CC mammogram of the left breast. 39 y/o patient.
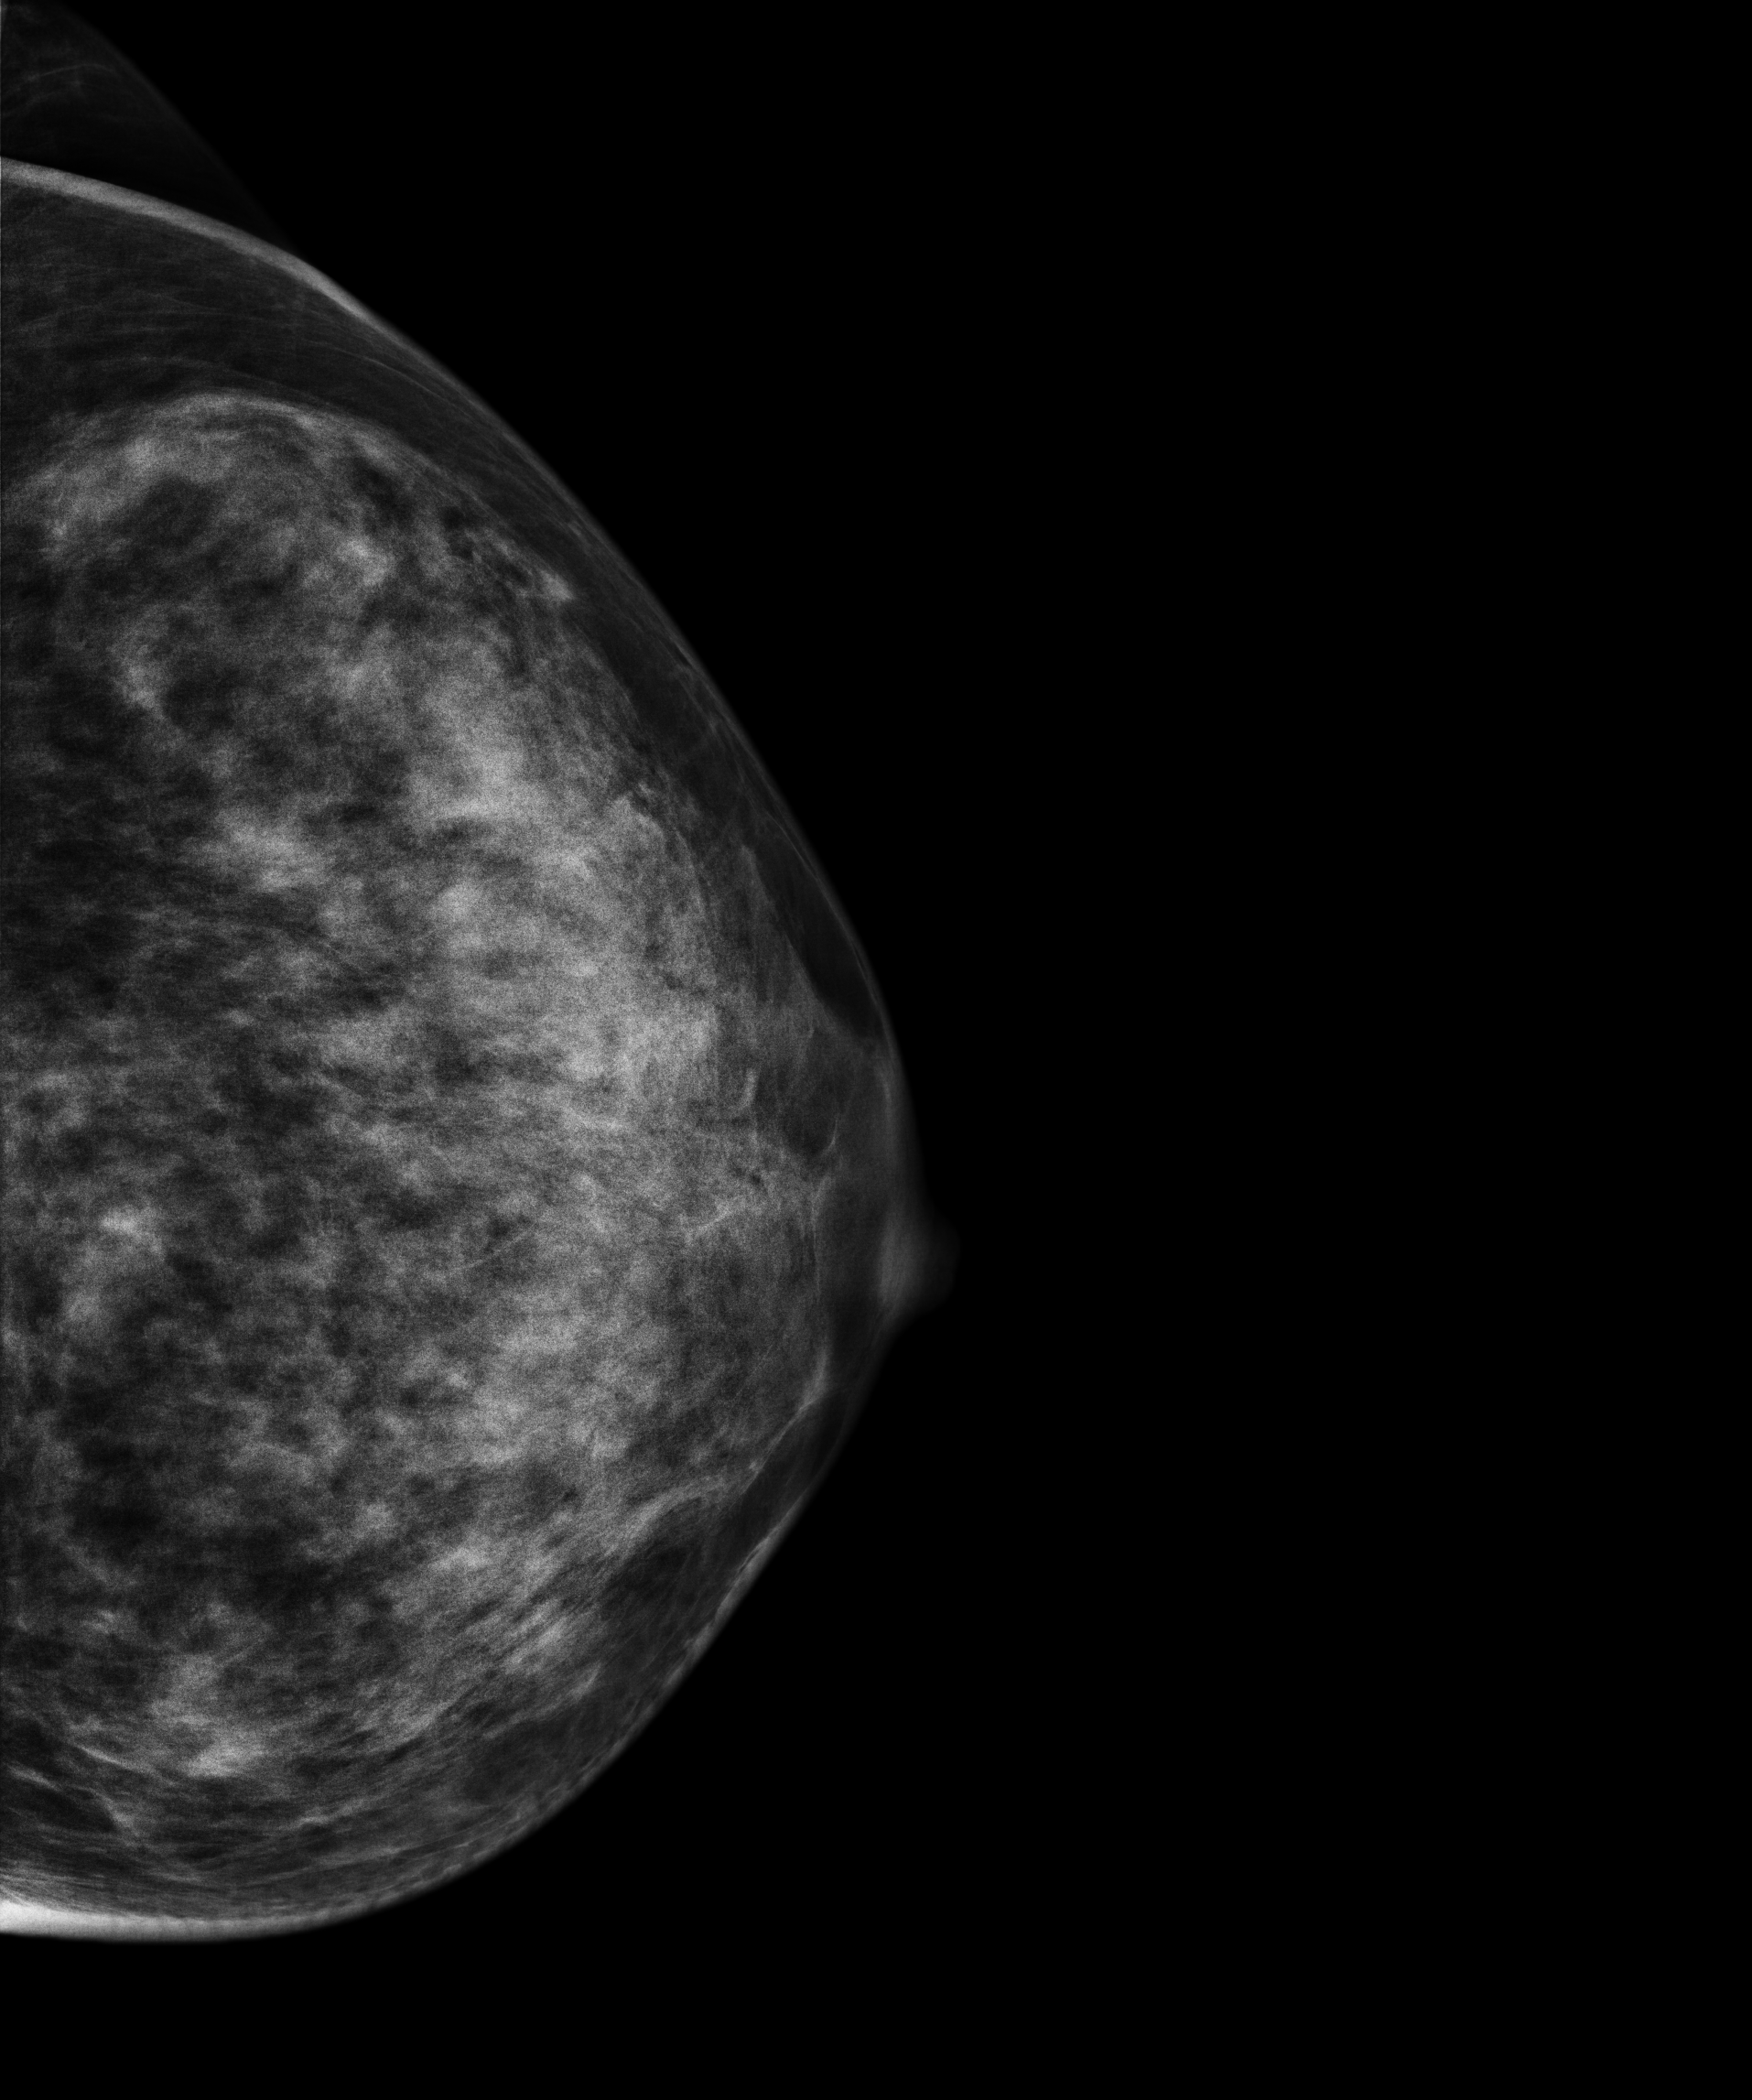
Contralateral breast — no documented abnormality on this side.